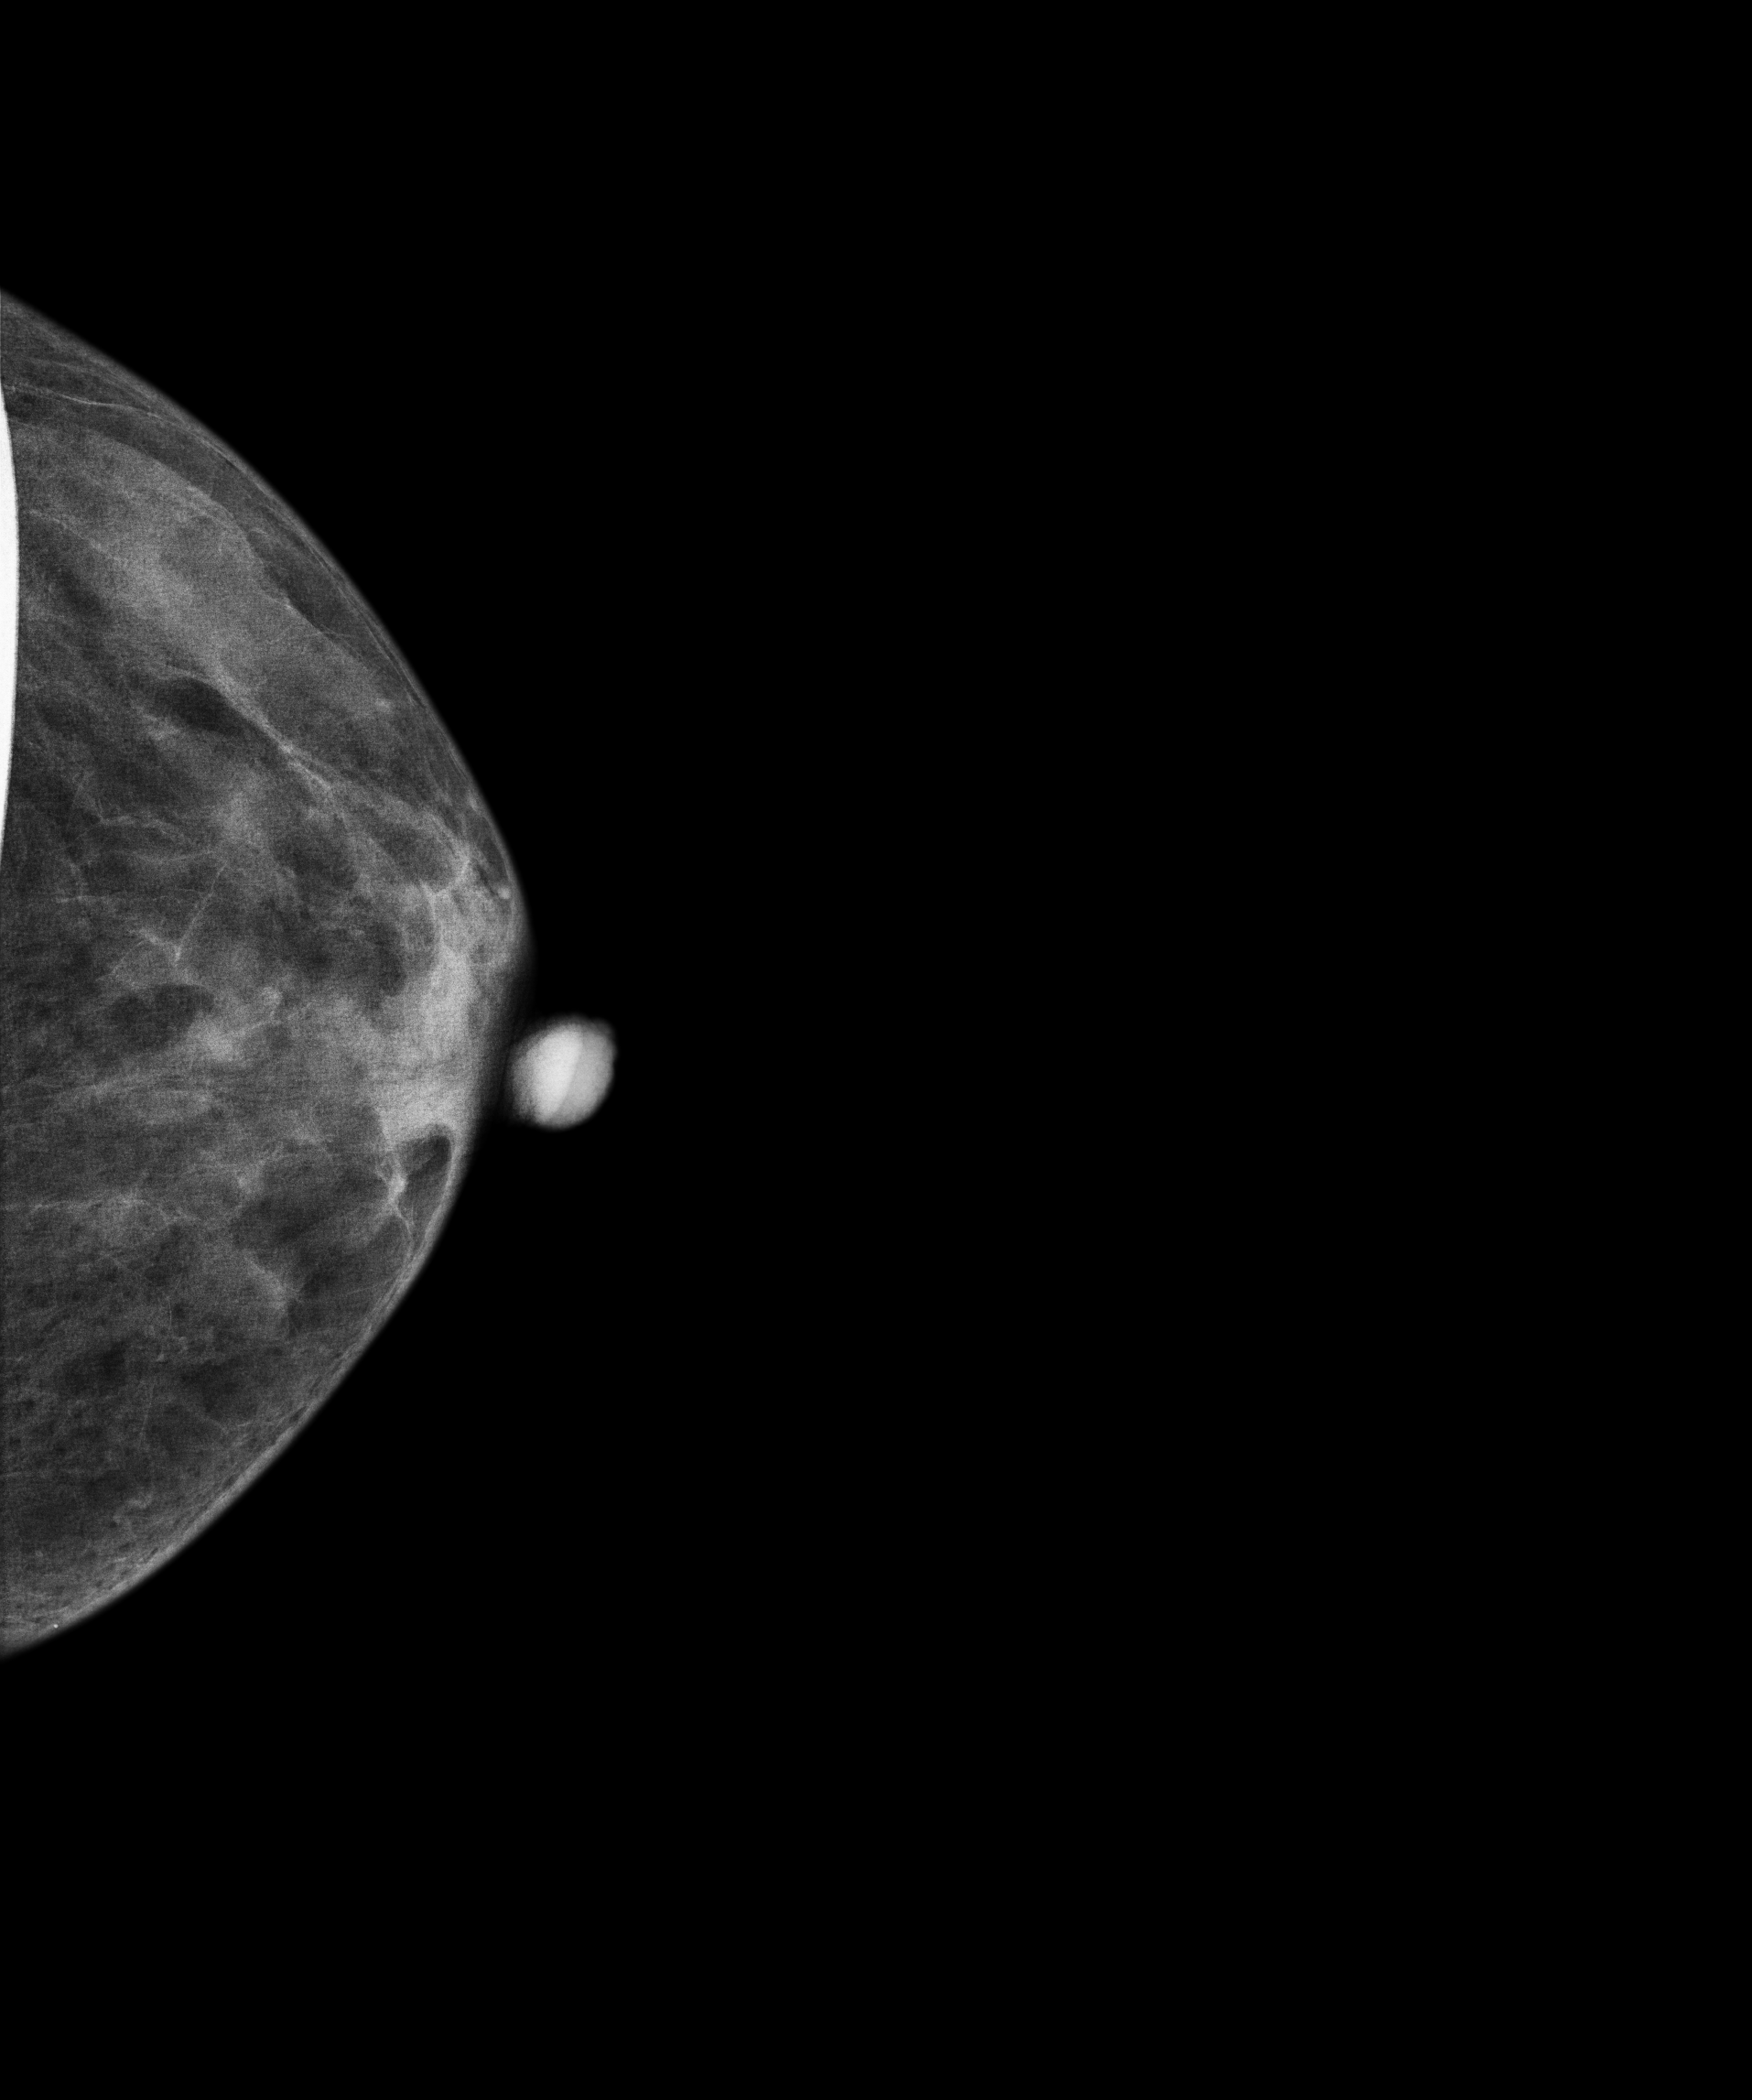
Mammogram, left breast, CC view. 63 y/o patient.
Contralateral breast — no documented abnormality on this side.